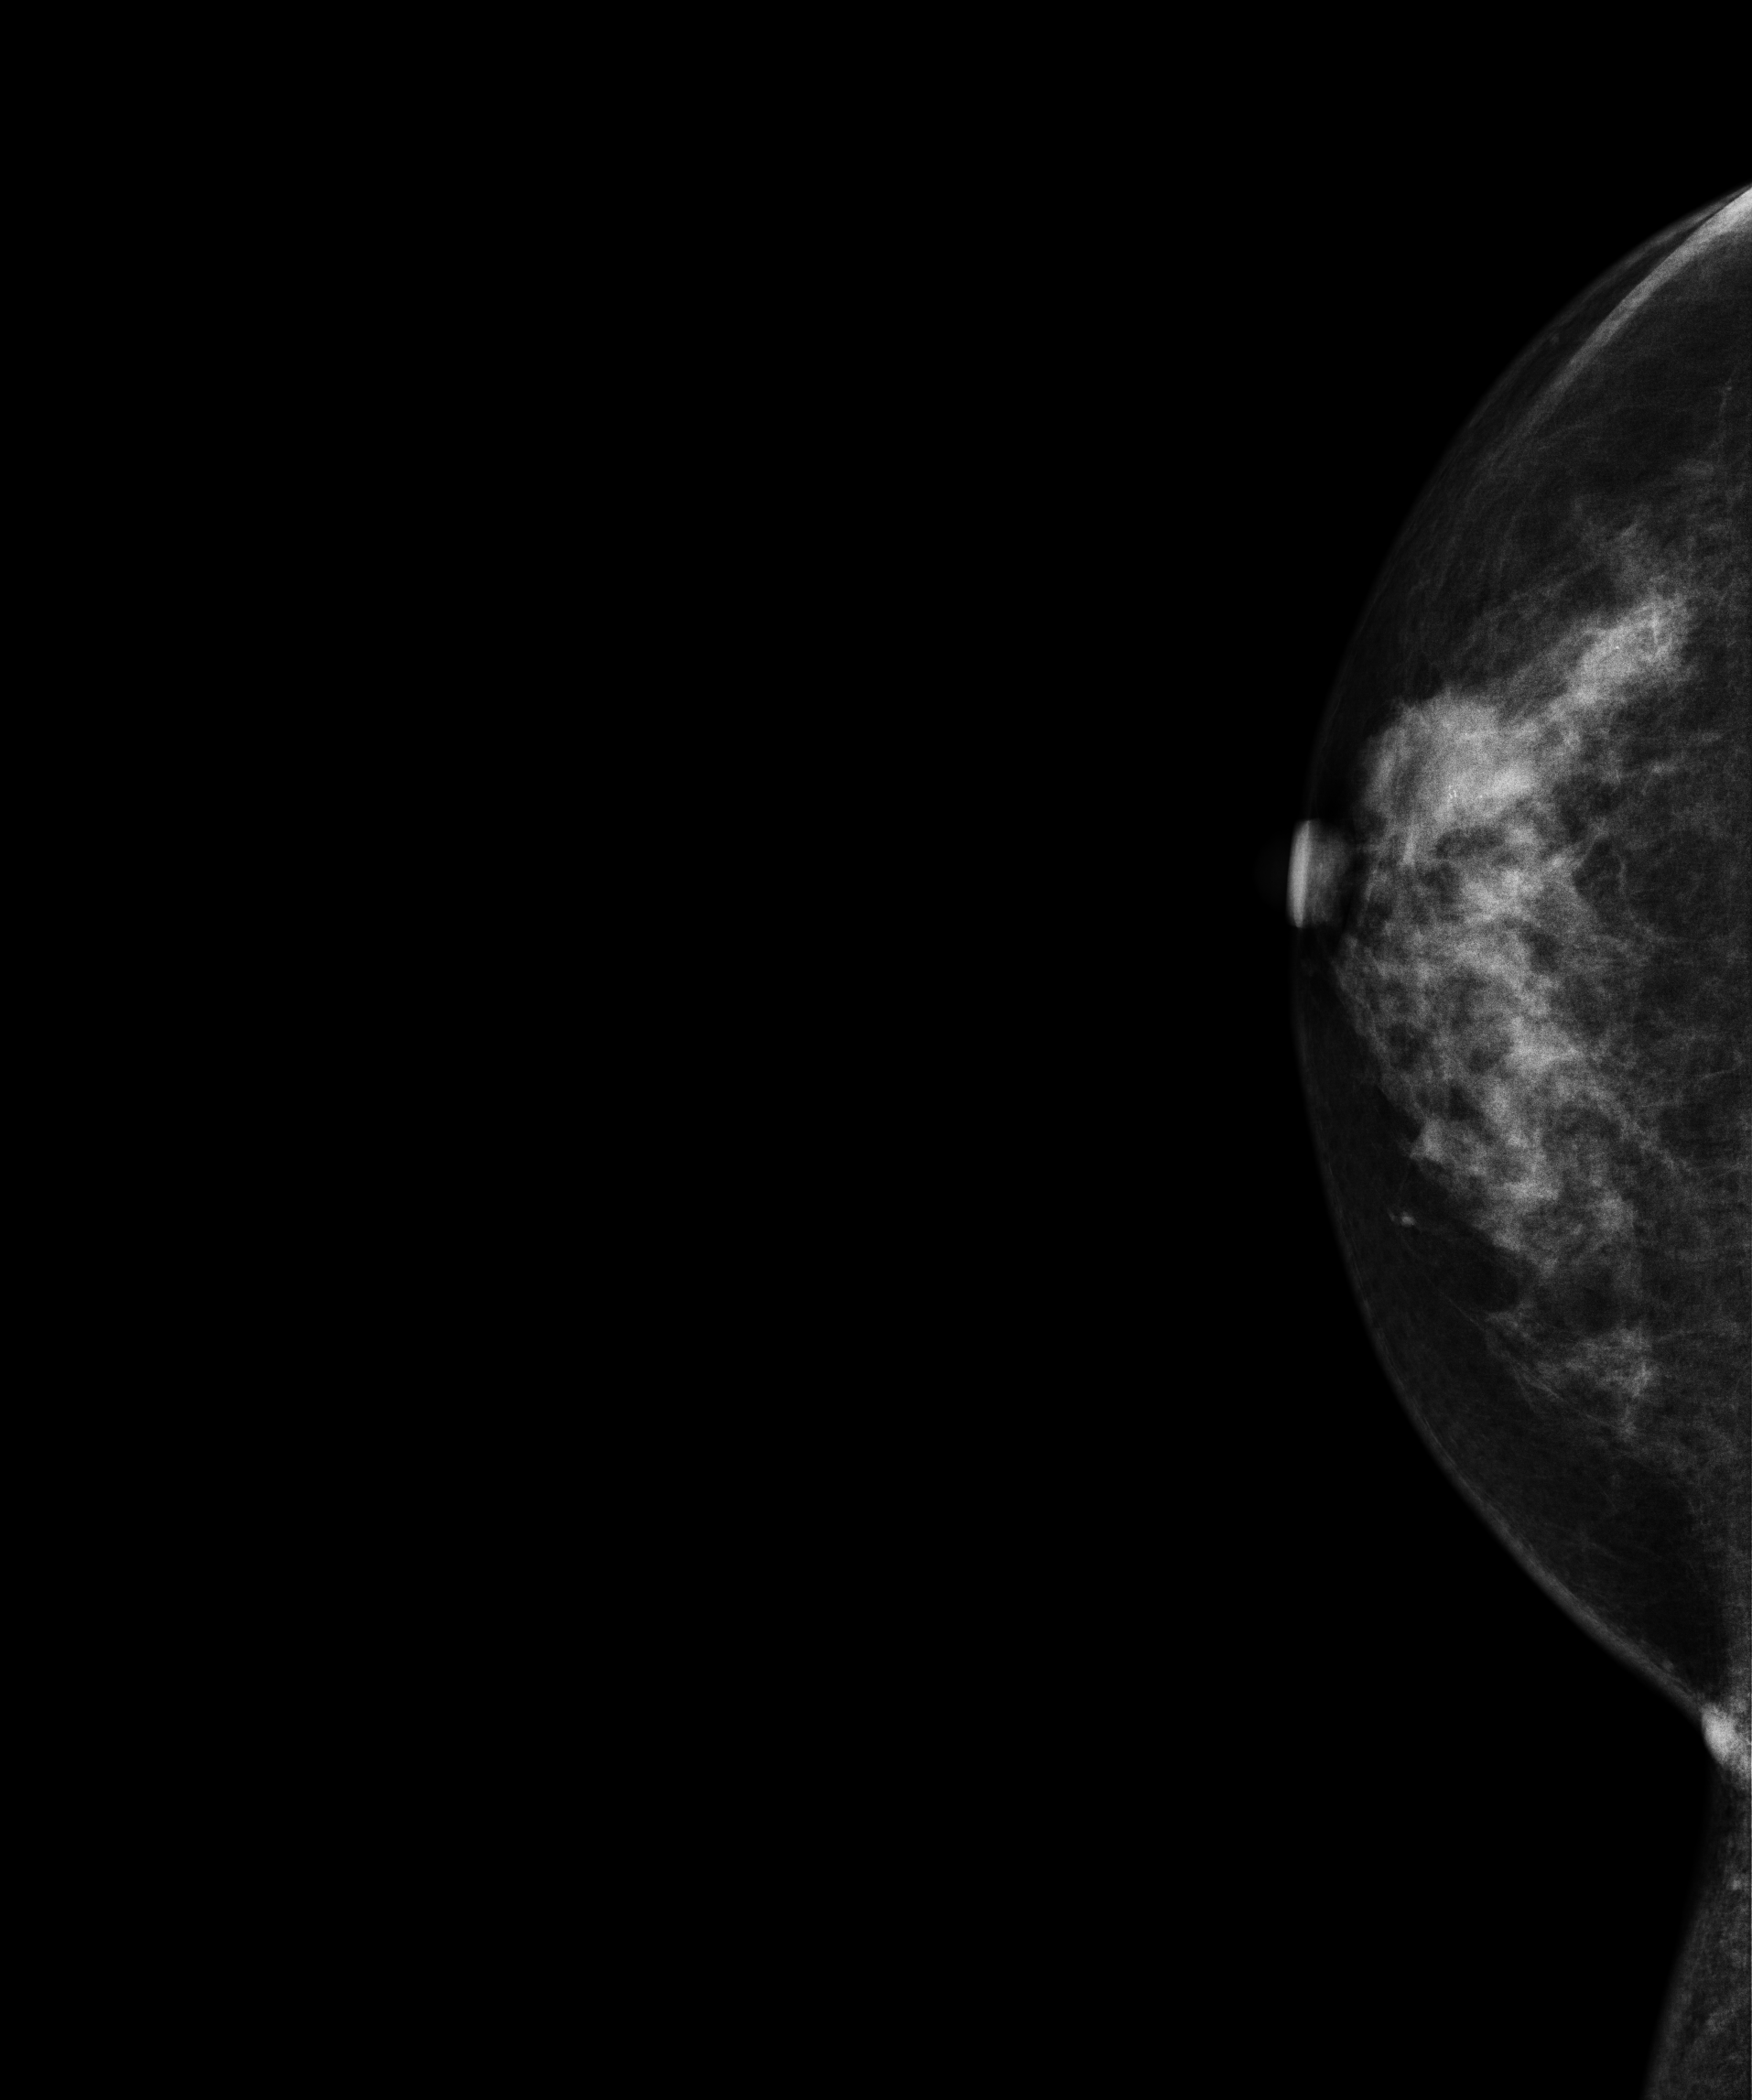
Digital mammography. Right breast, CC projection. Patient age 56.
This breast has a mass and calcifications, biopsy-confirmed malignant. Molecular subtype: luminal A.